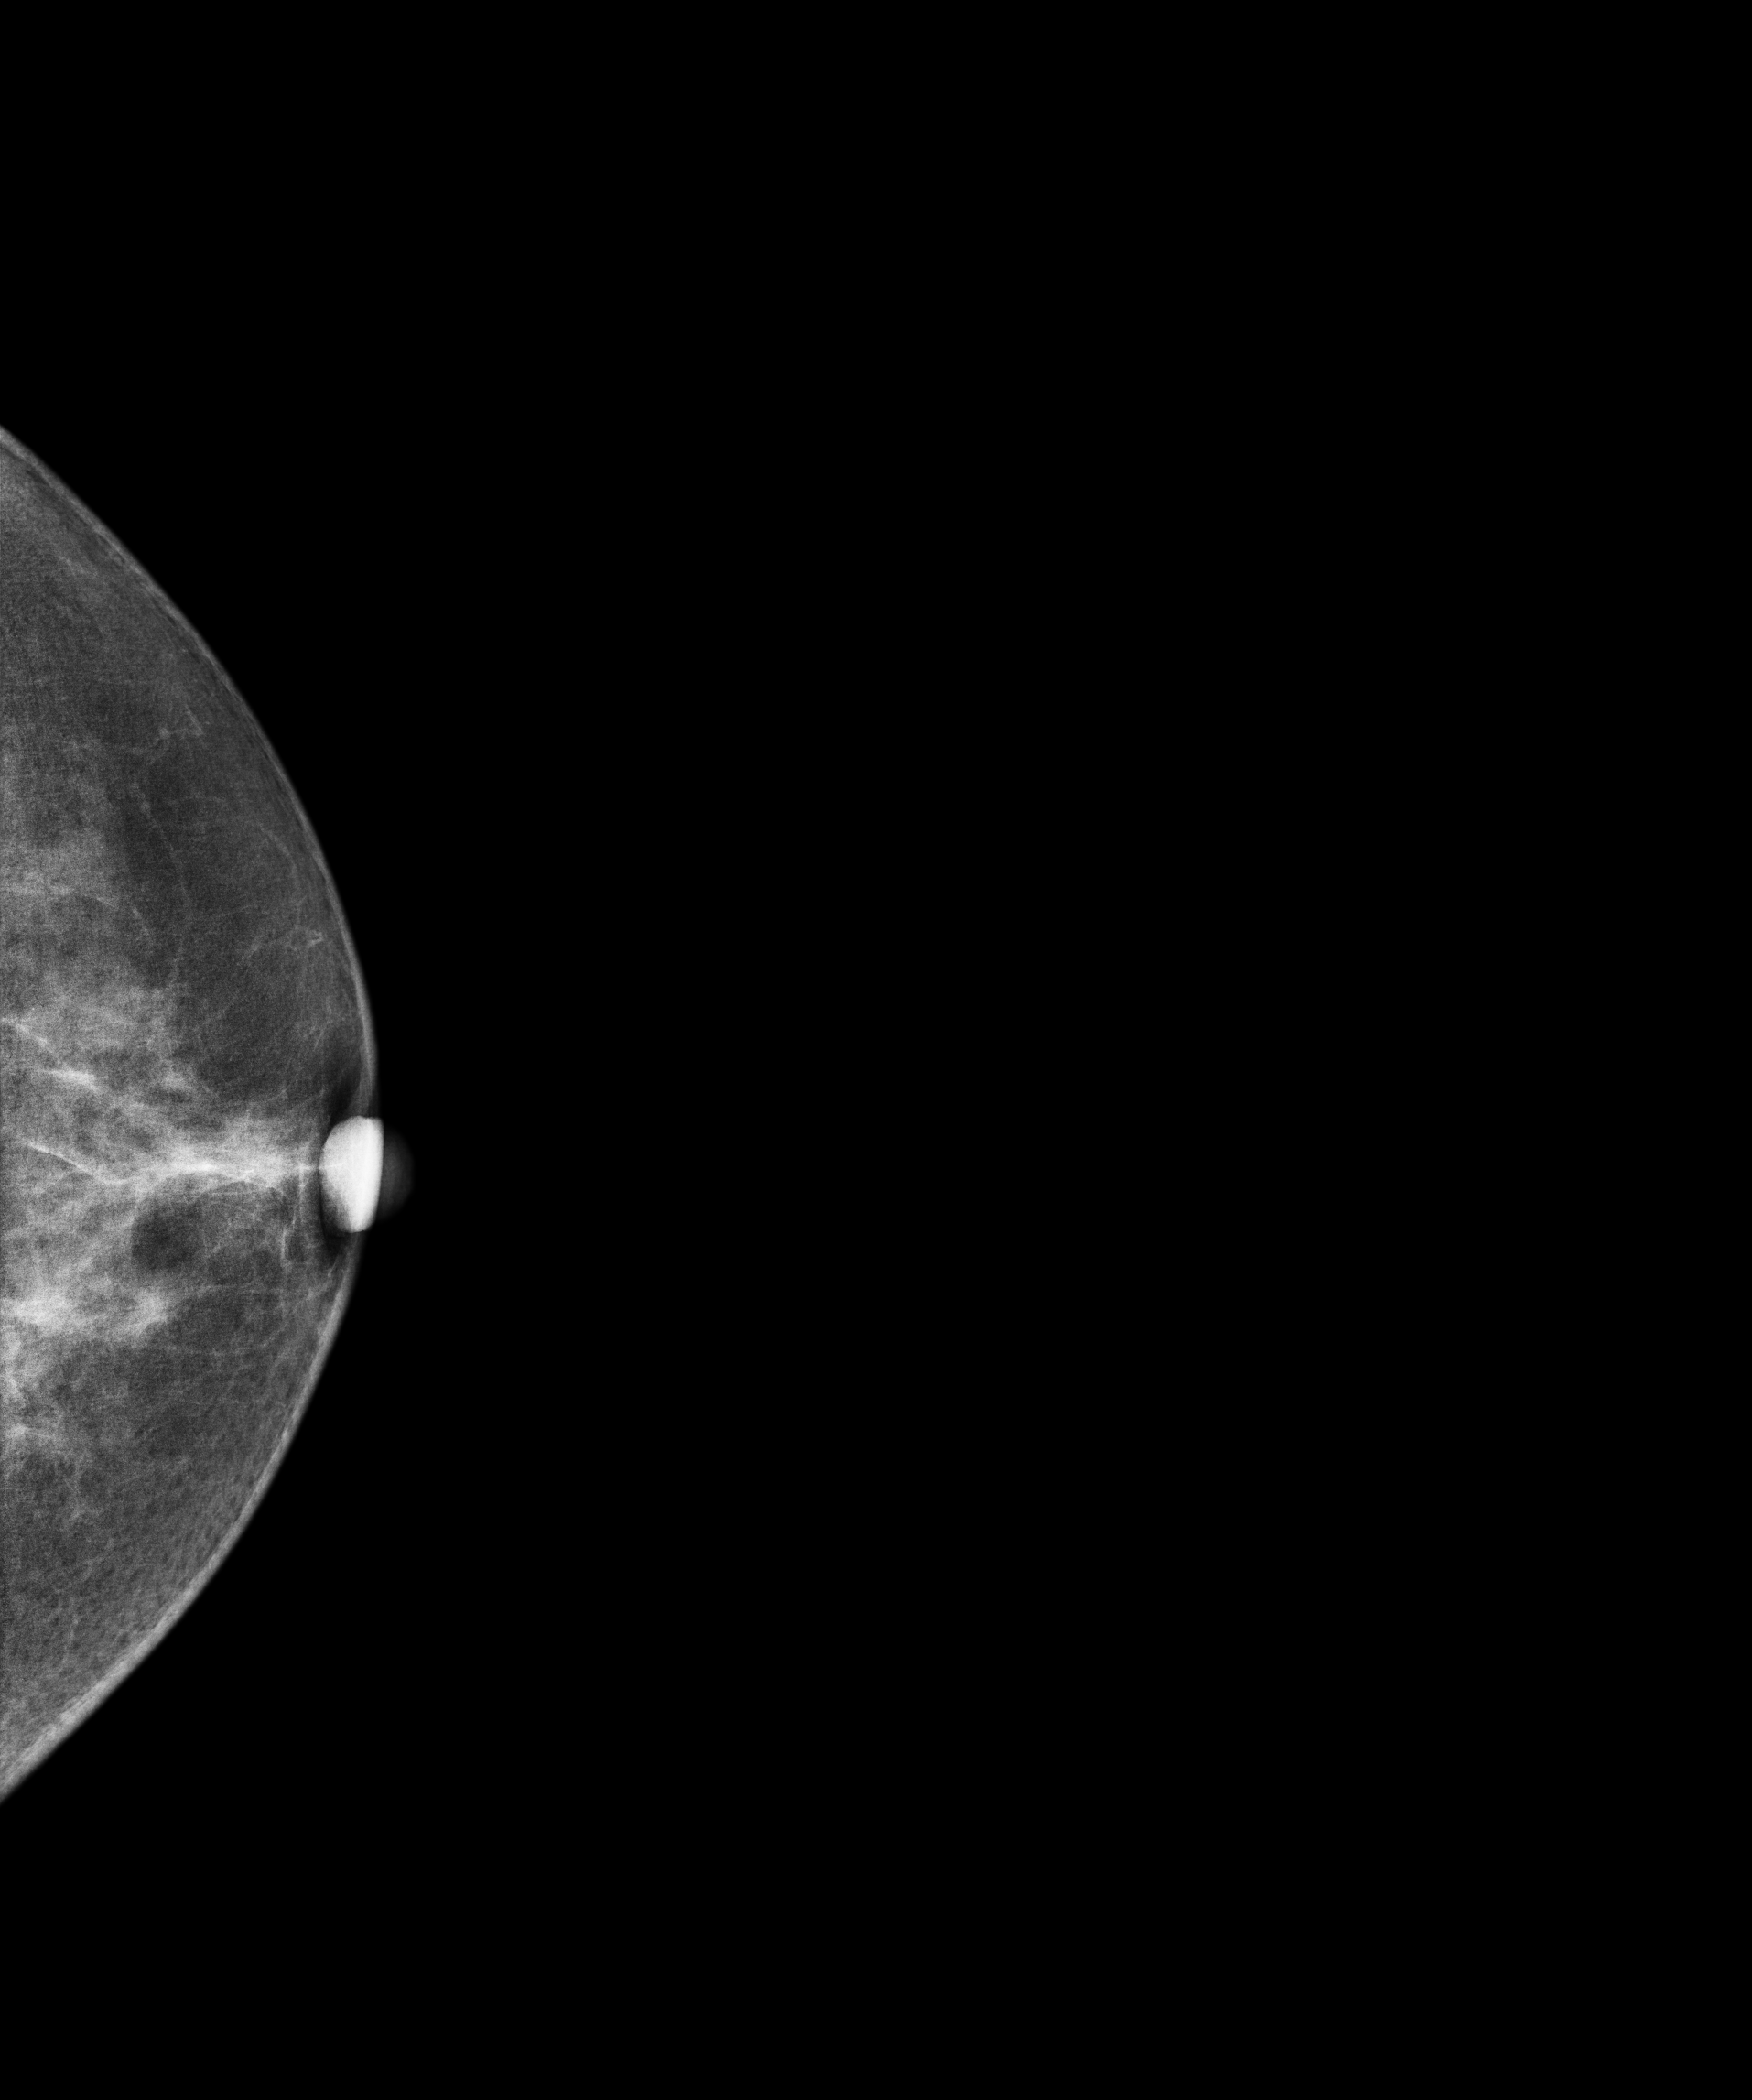
Digital mammography. Left breast, CC projection. Patient age 59.
Contralateral breast — no documented abnormality on this side.